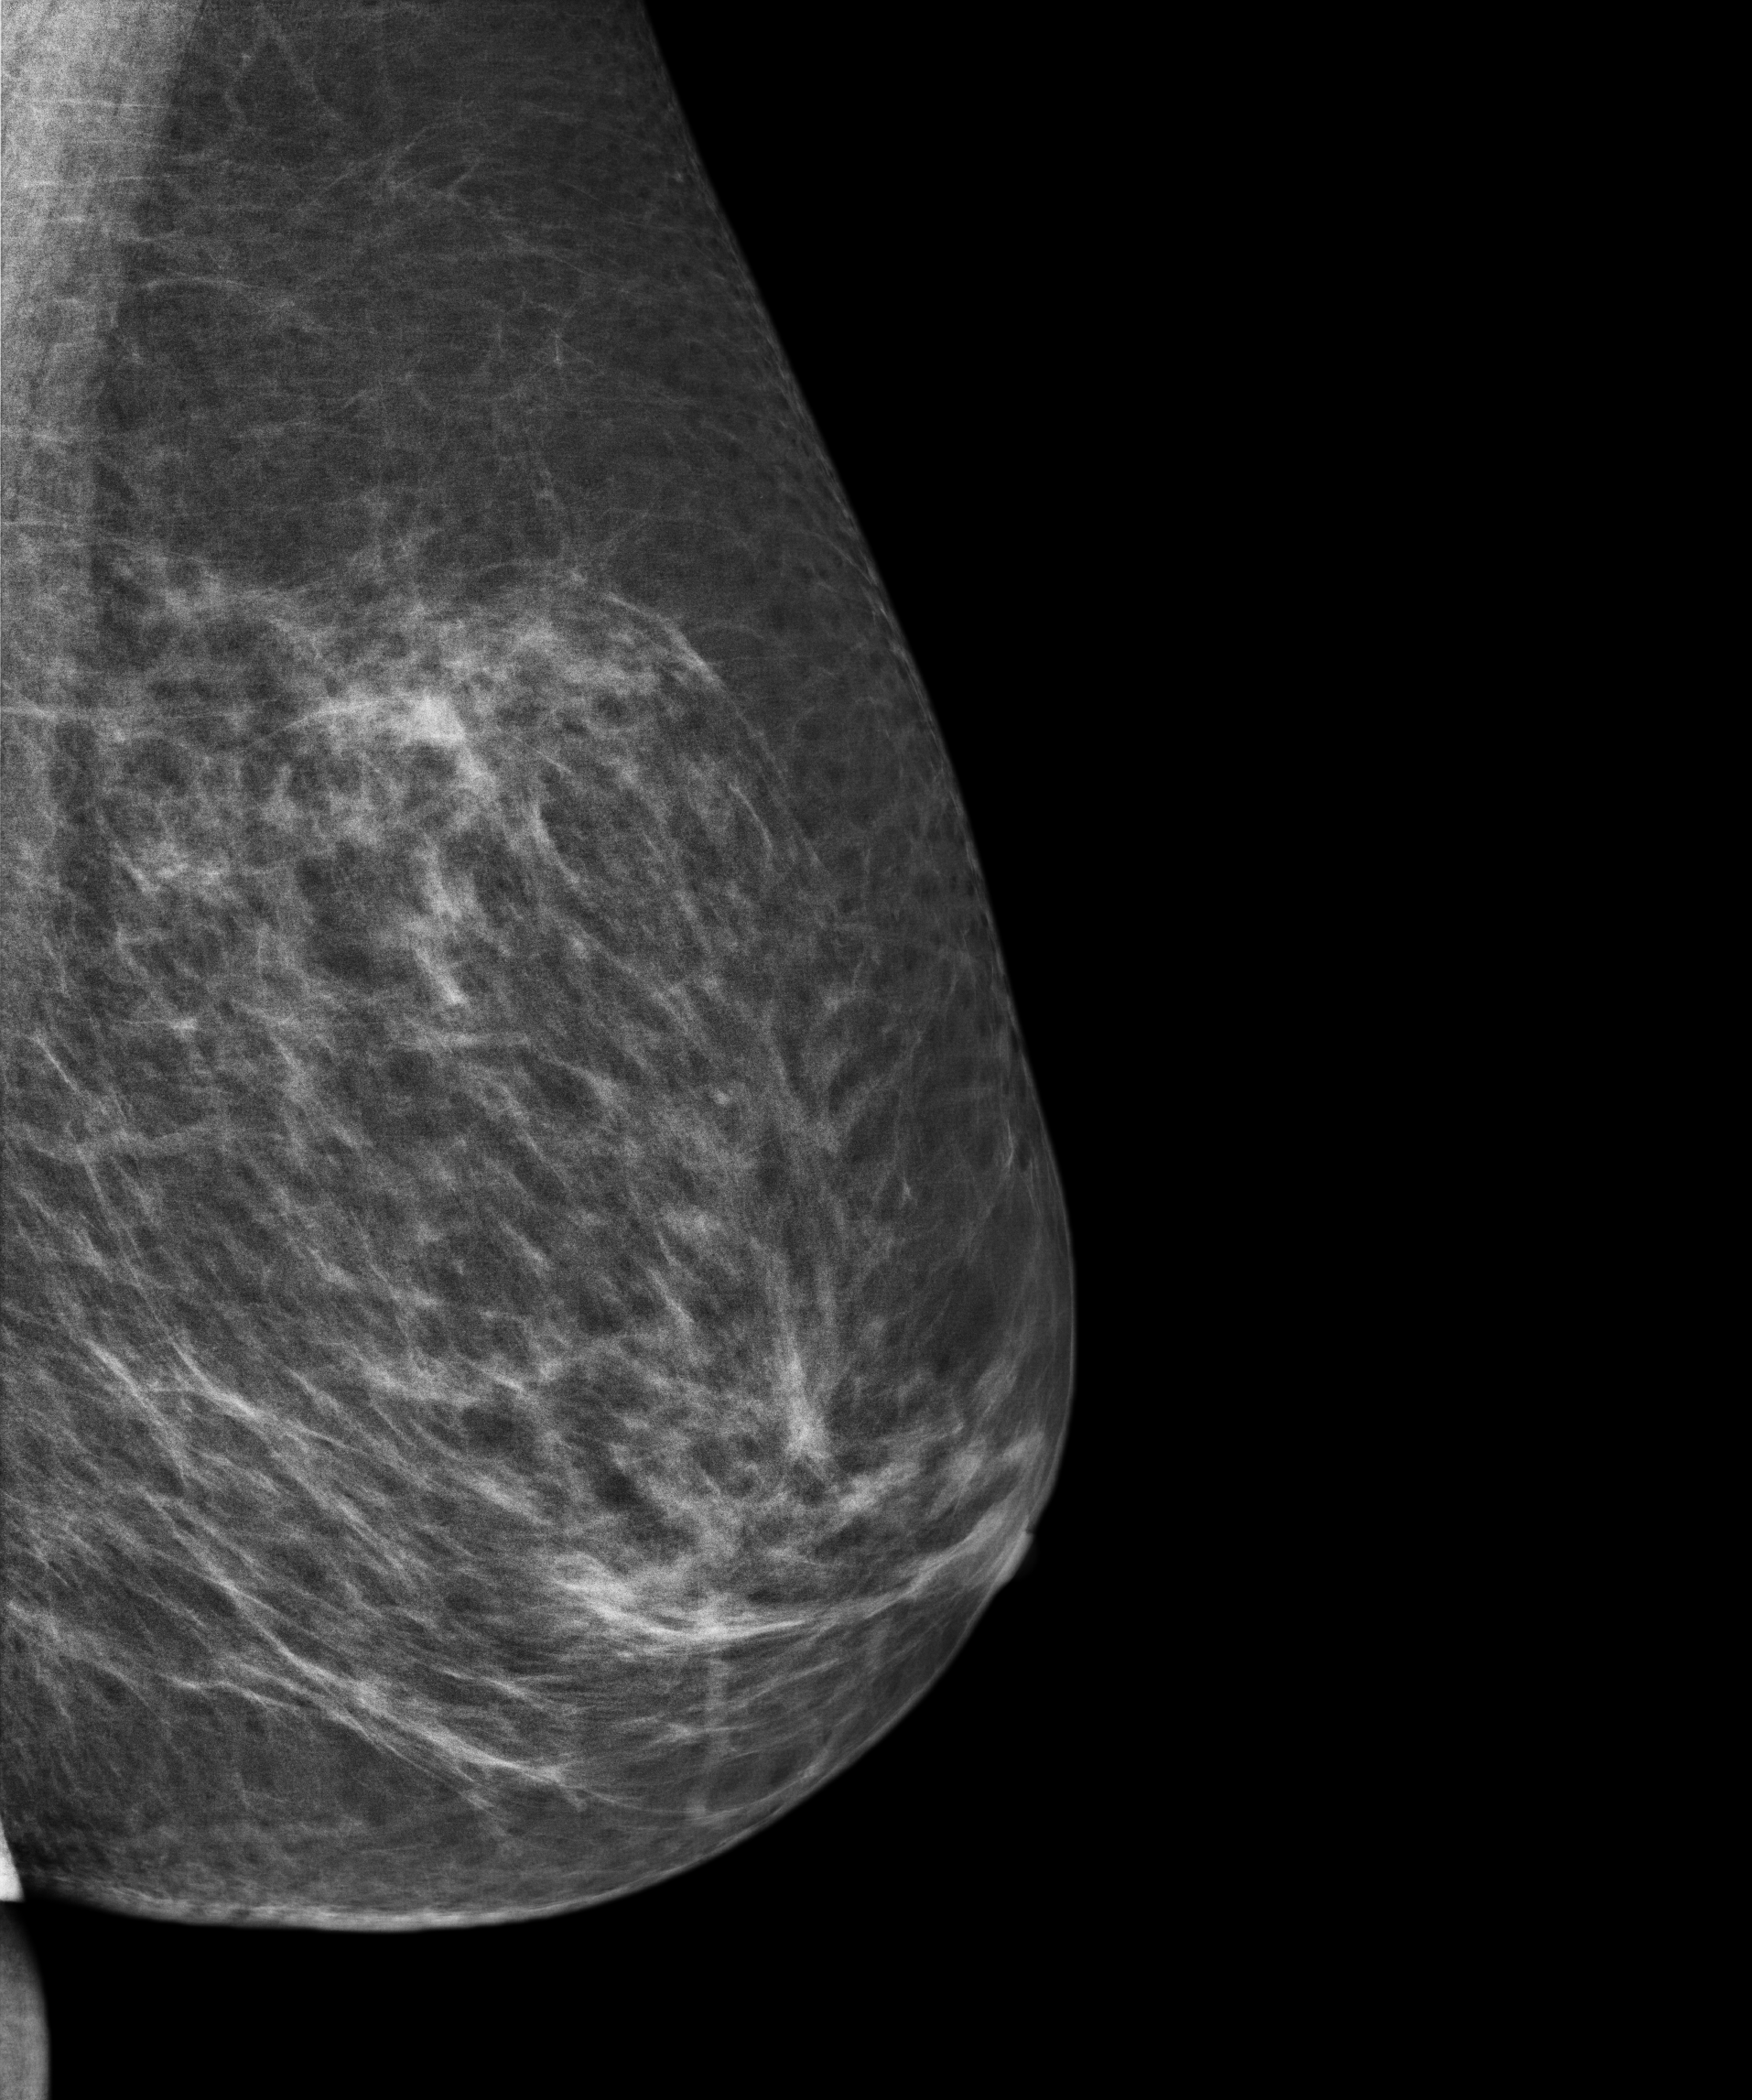
Digital mammography. Left breast, medio-lateral oblique projection. 68-year-old patient.
Contralateral breast — no documented abnormality on this side.